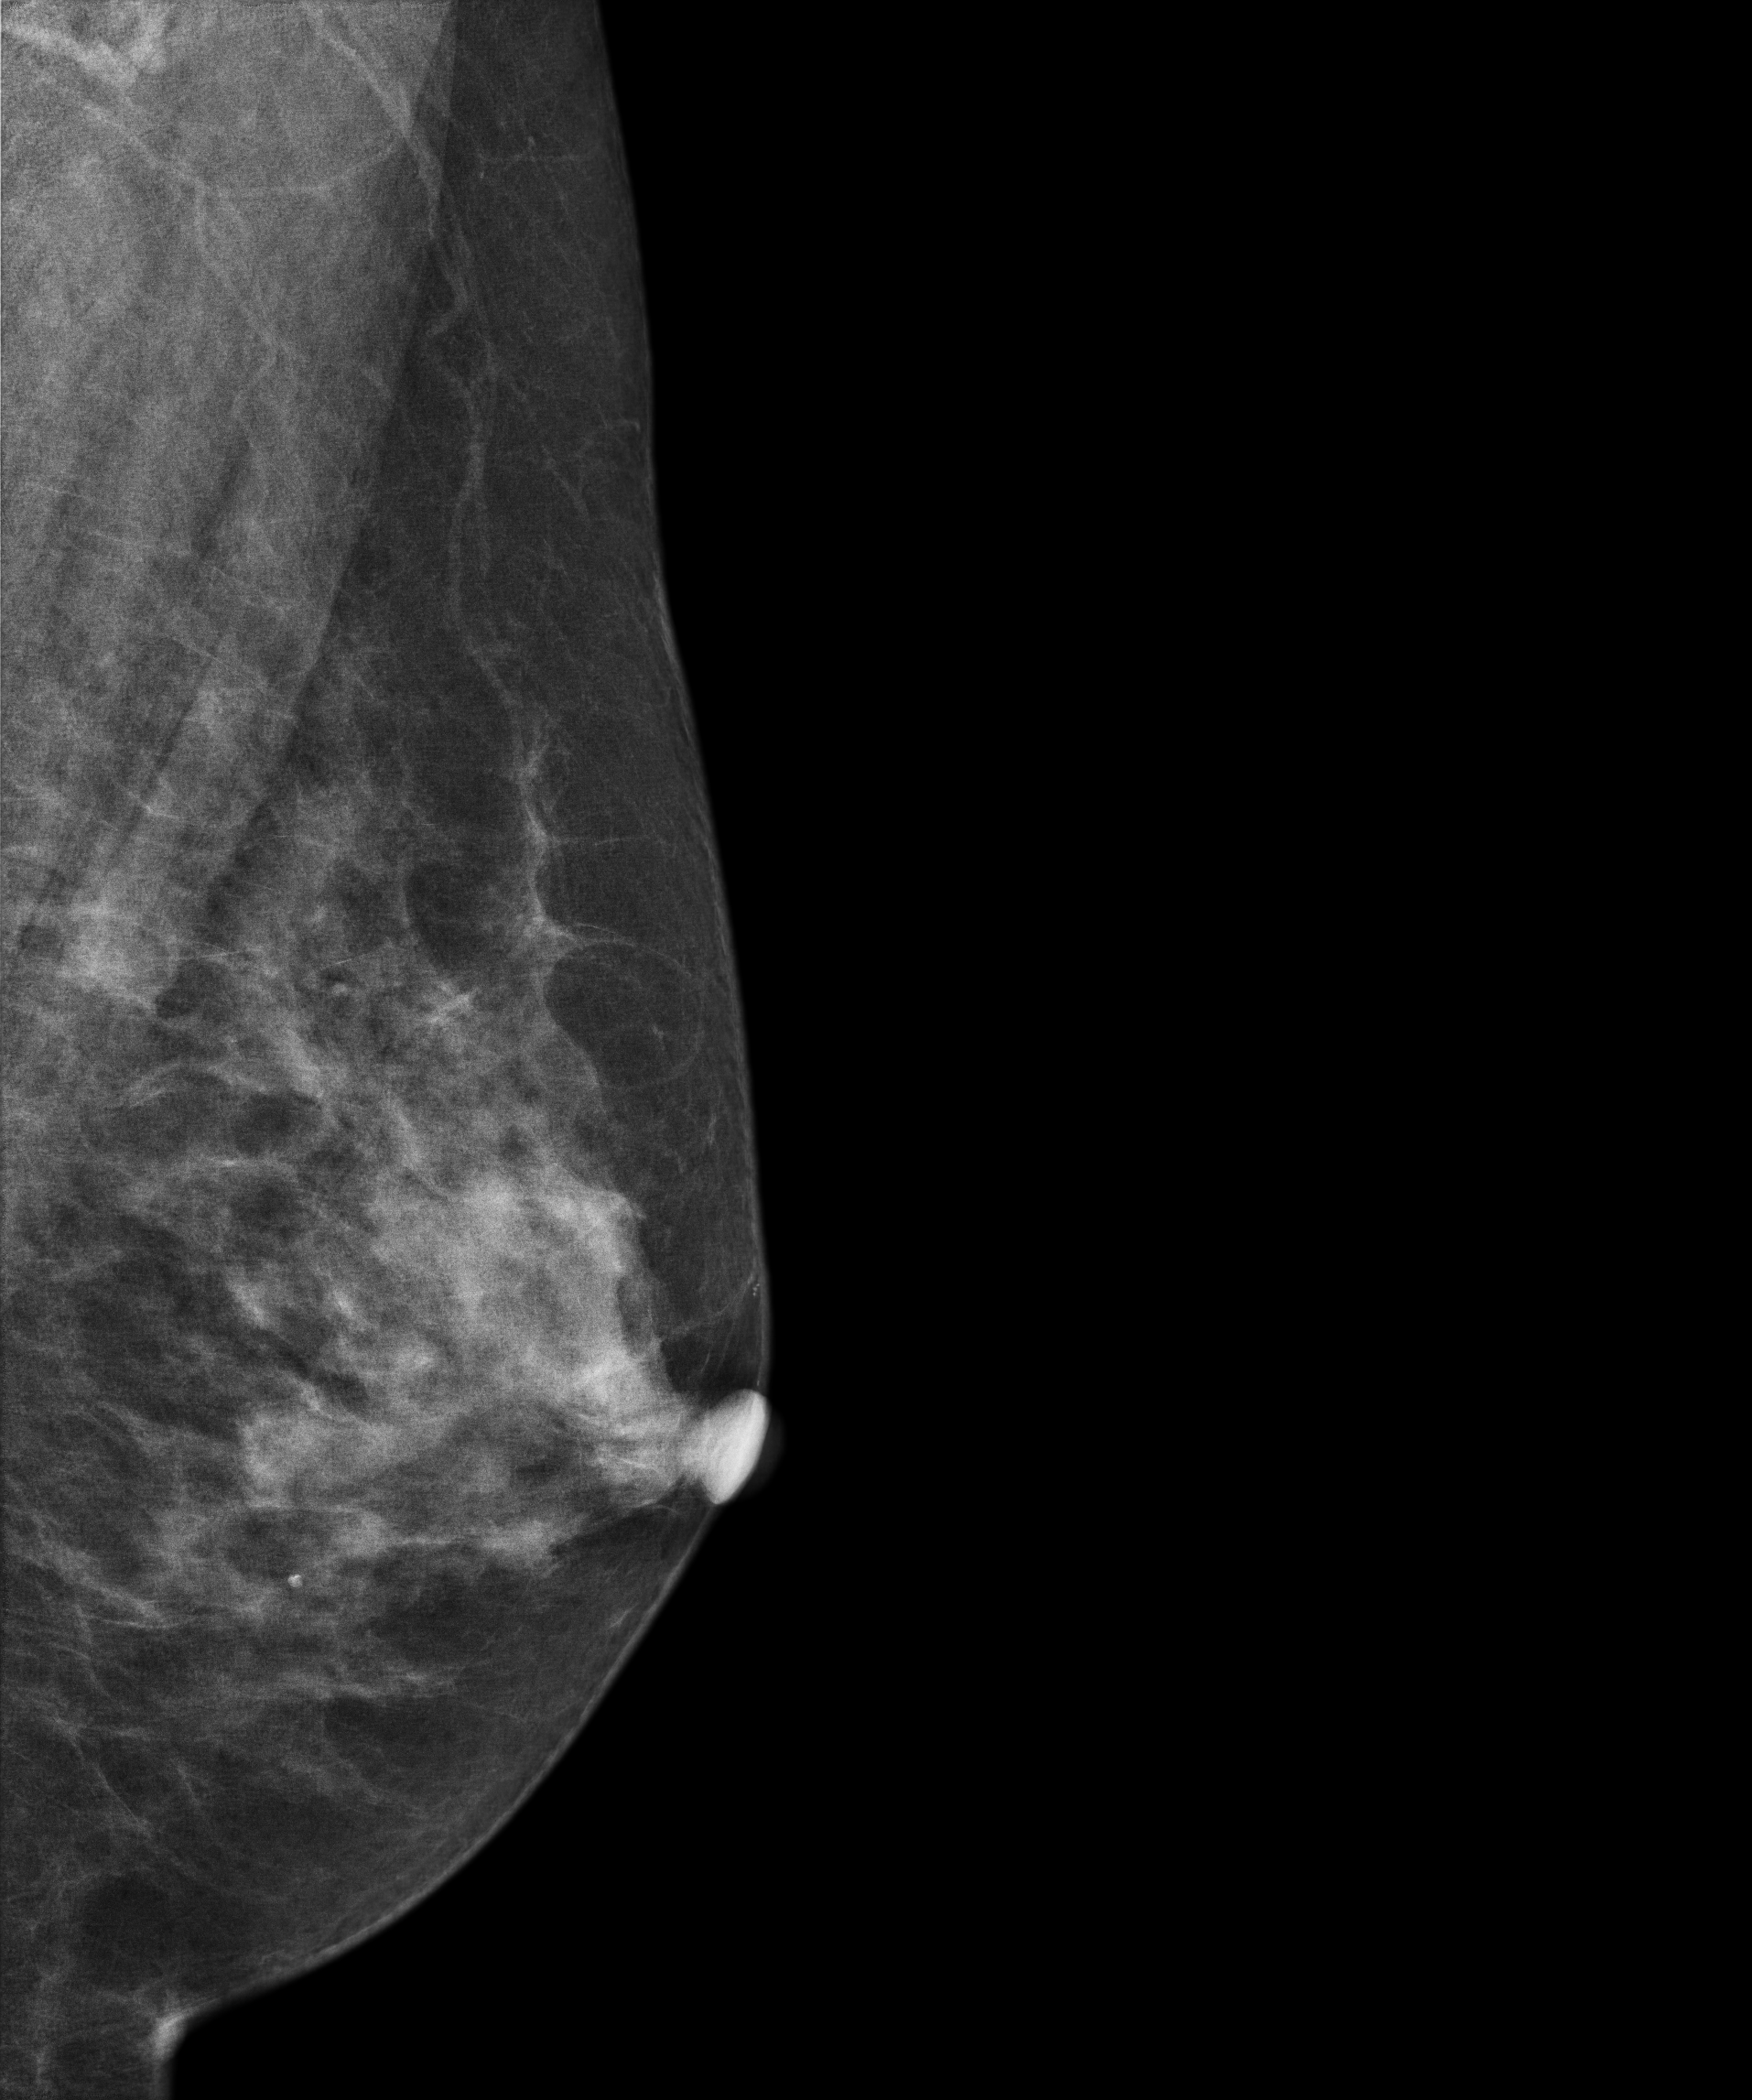
Left-breast mammogram, medio-lateral oblique. Patient age 58.
Contralateral breast — no documented abnormality on this side.